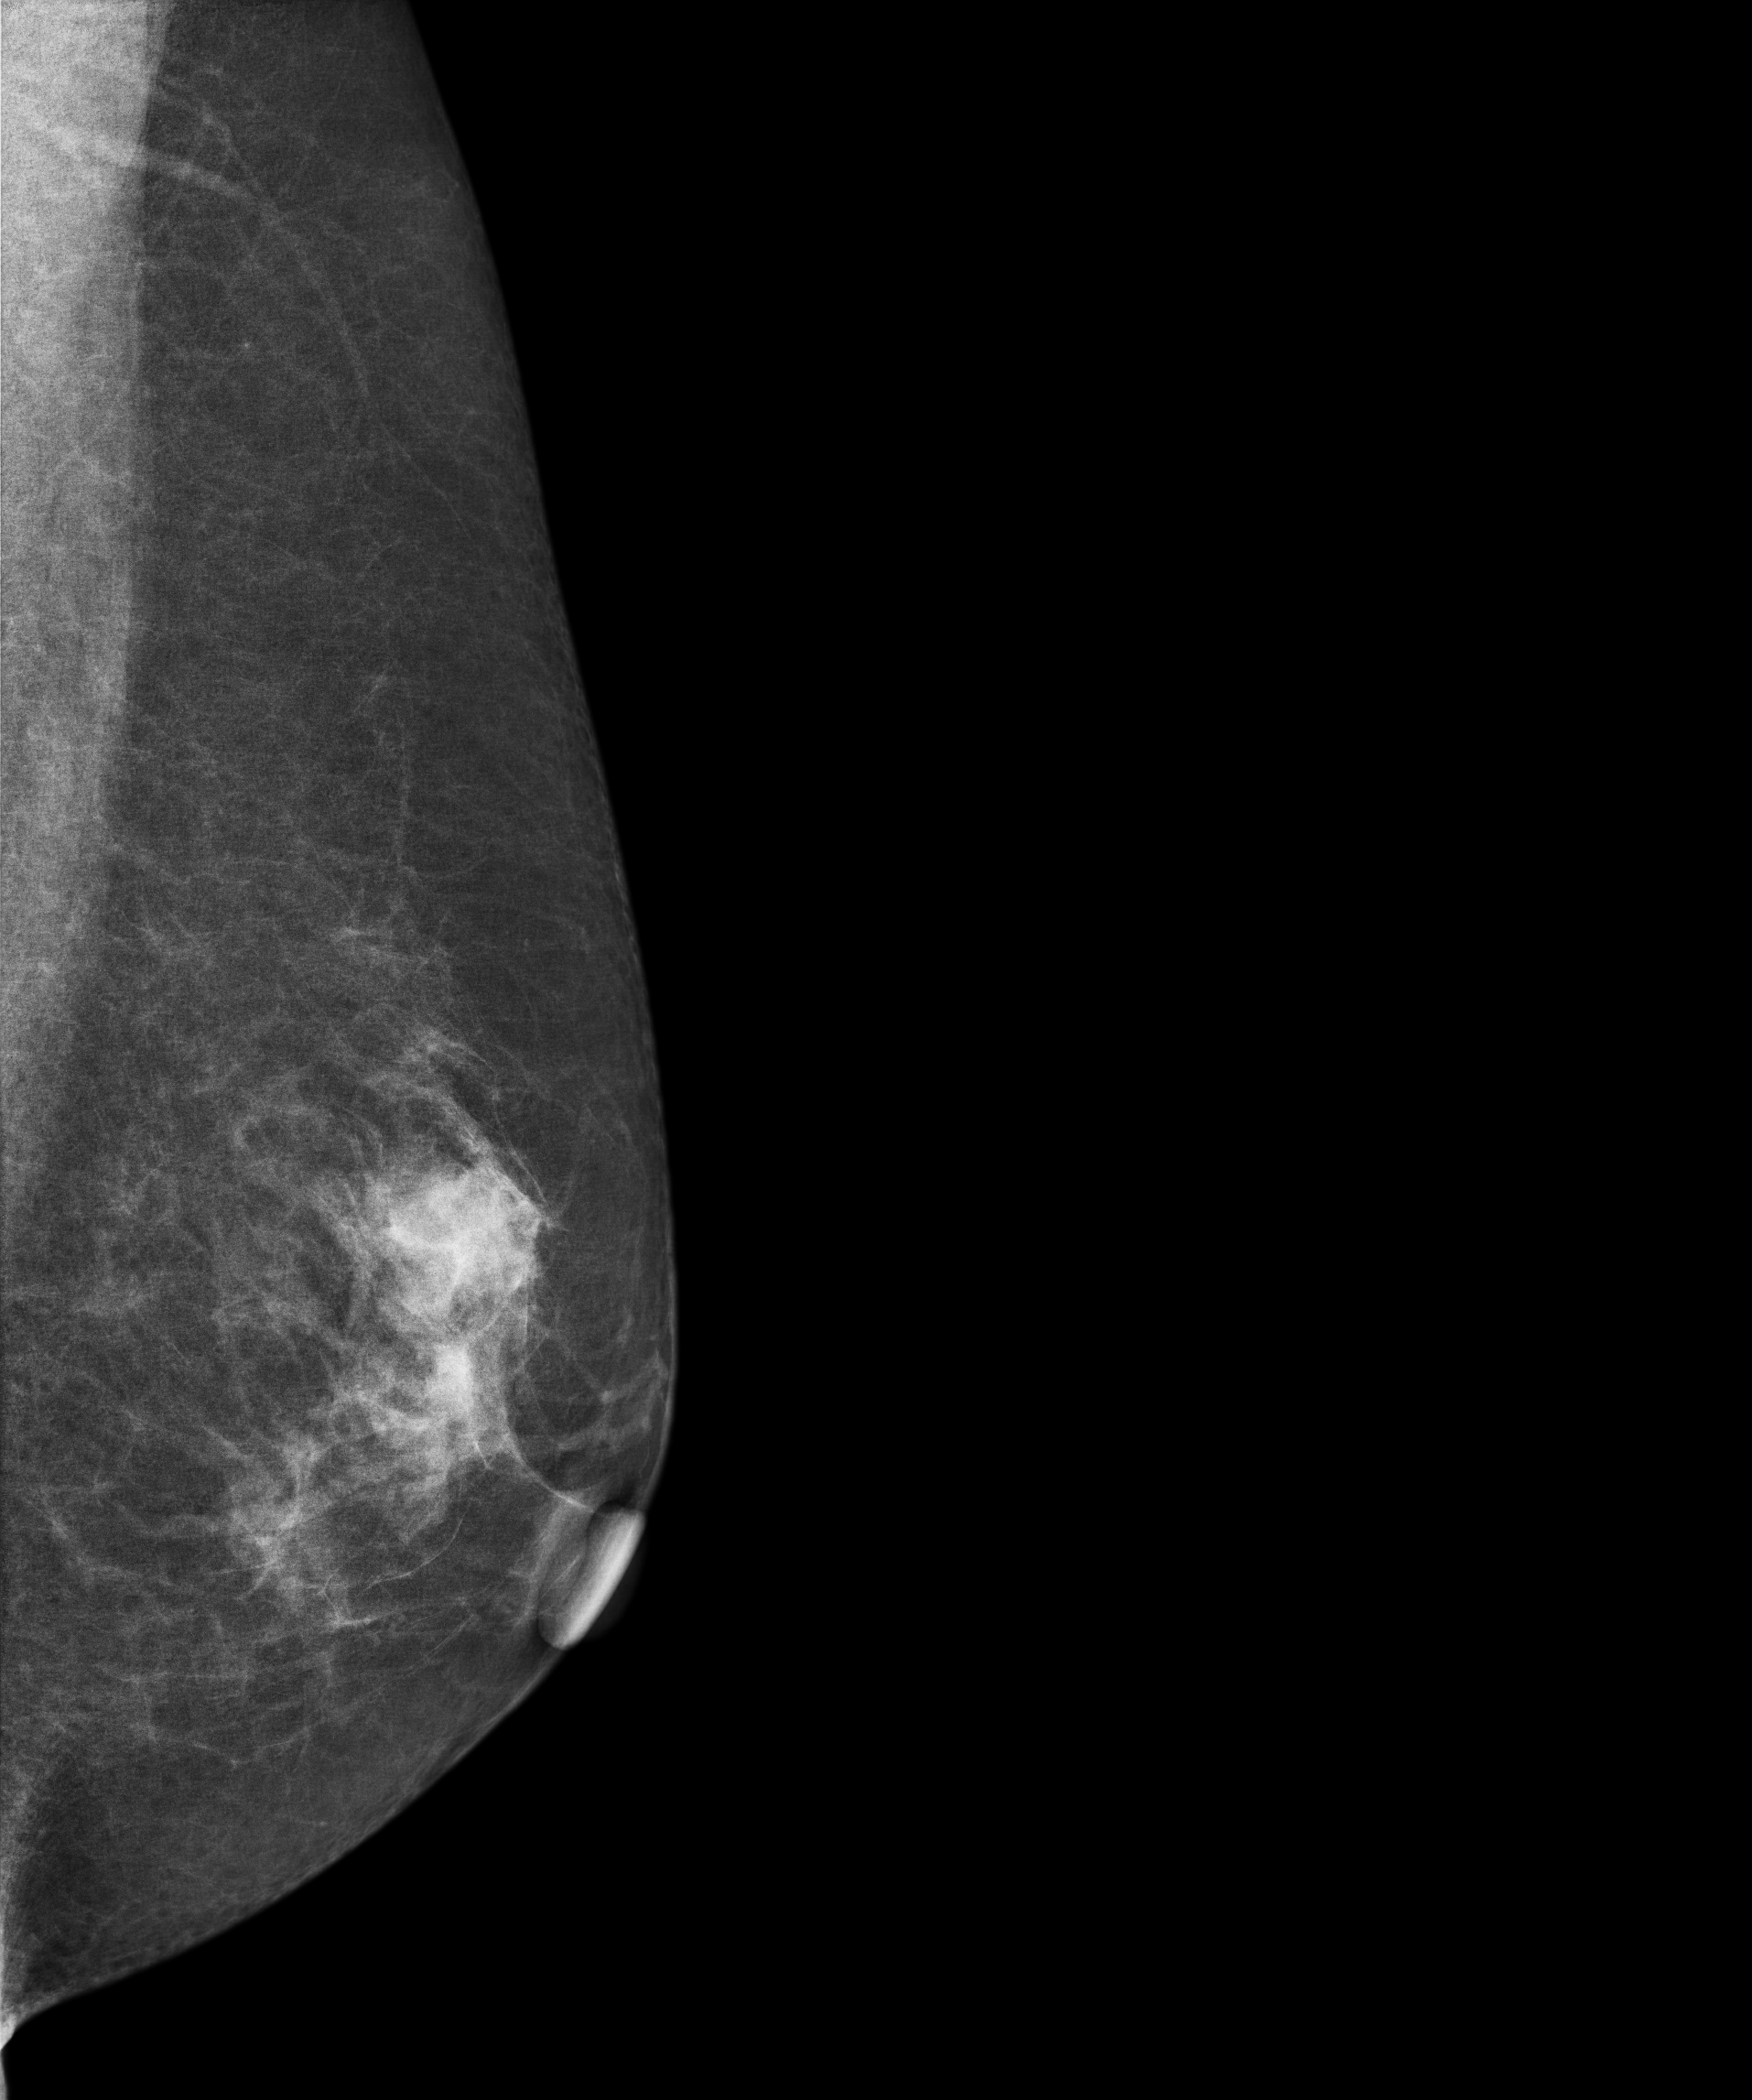
Mammogram — left medio-lateral oblique. 58 y/o patient.
This breast has a mass, biopsy-proven malignant.